Mammogram, left breast, medio-lateral oblique view. 44 y/o patient.
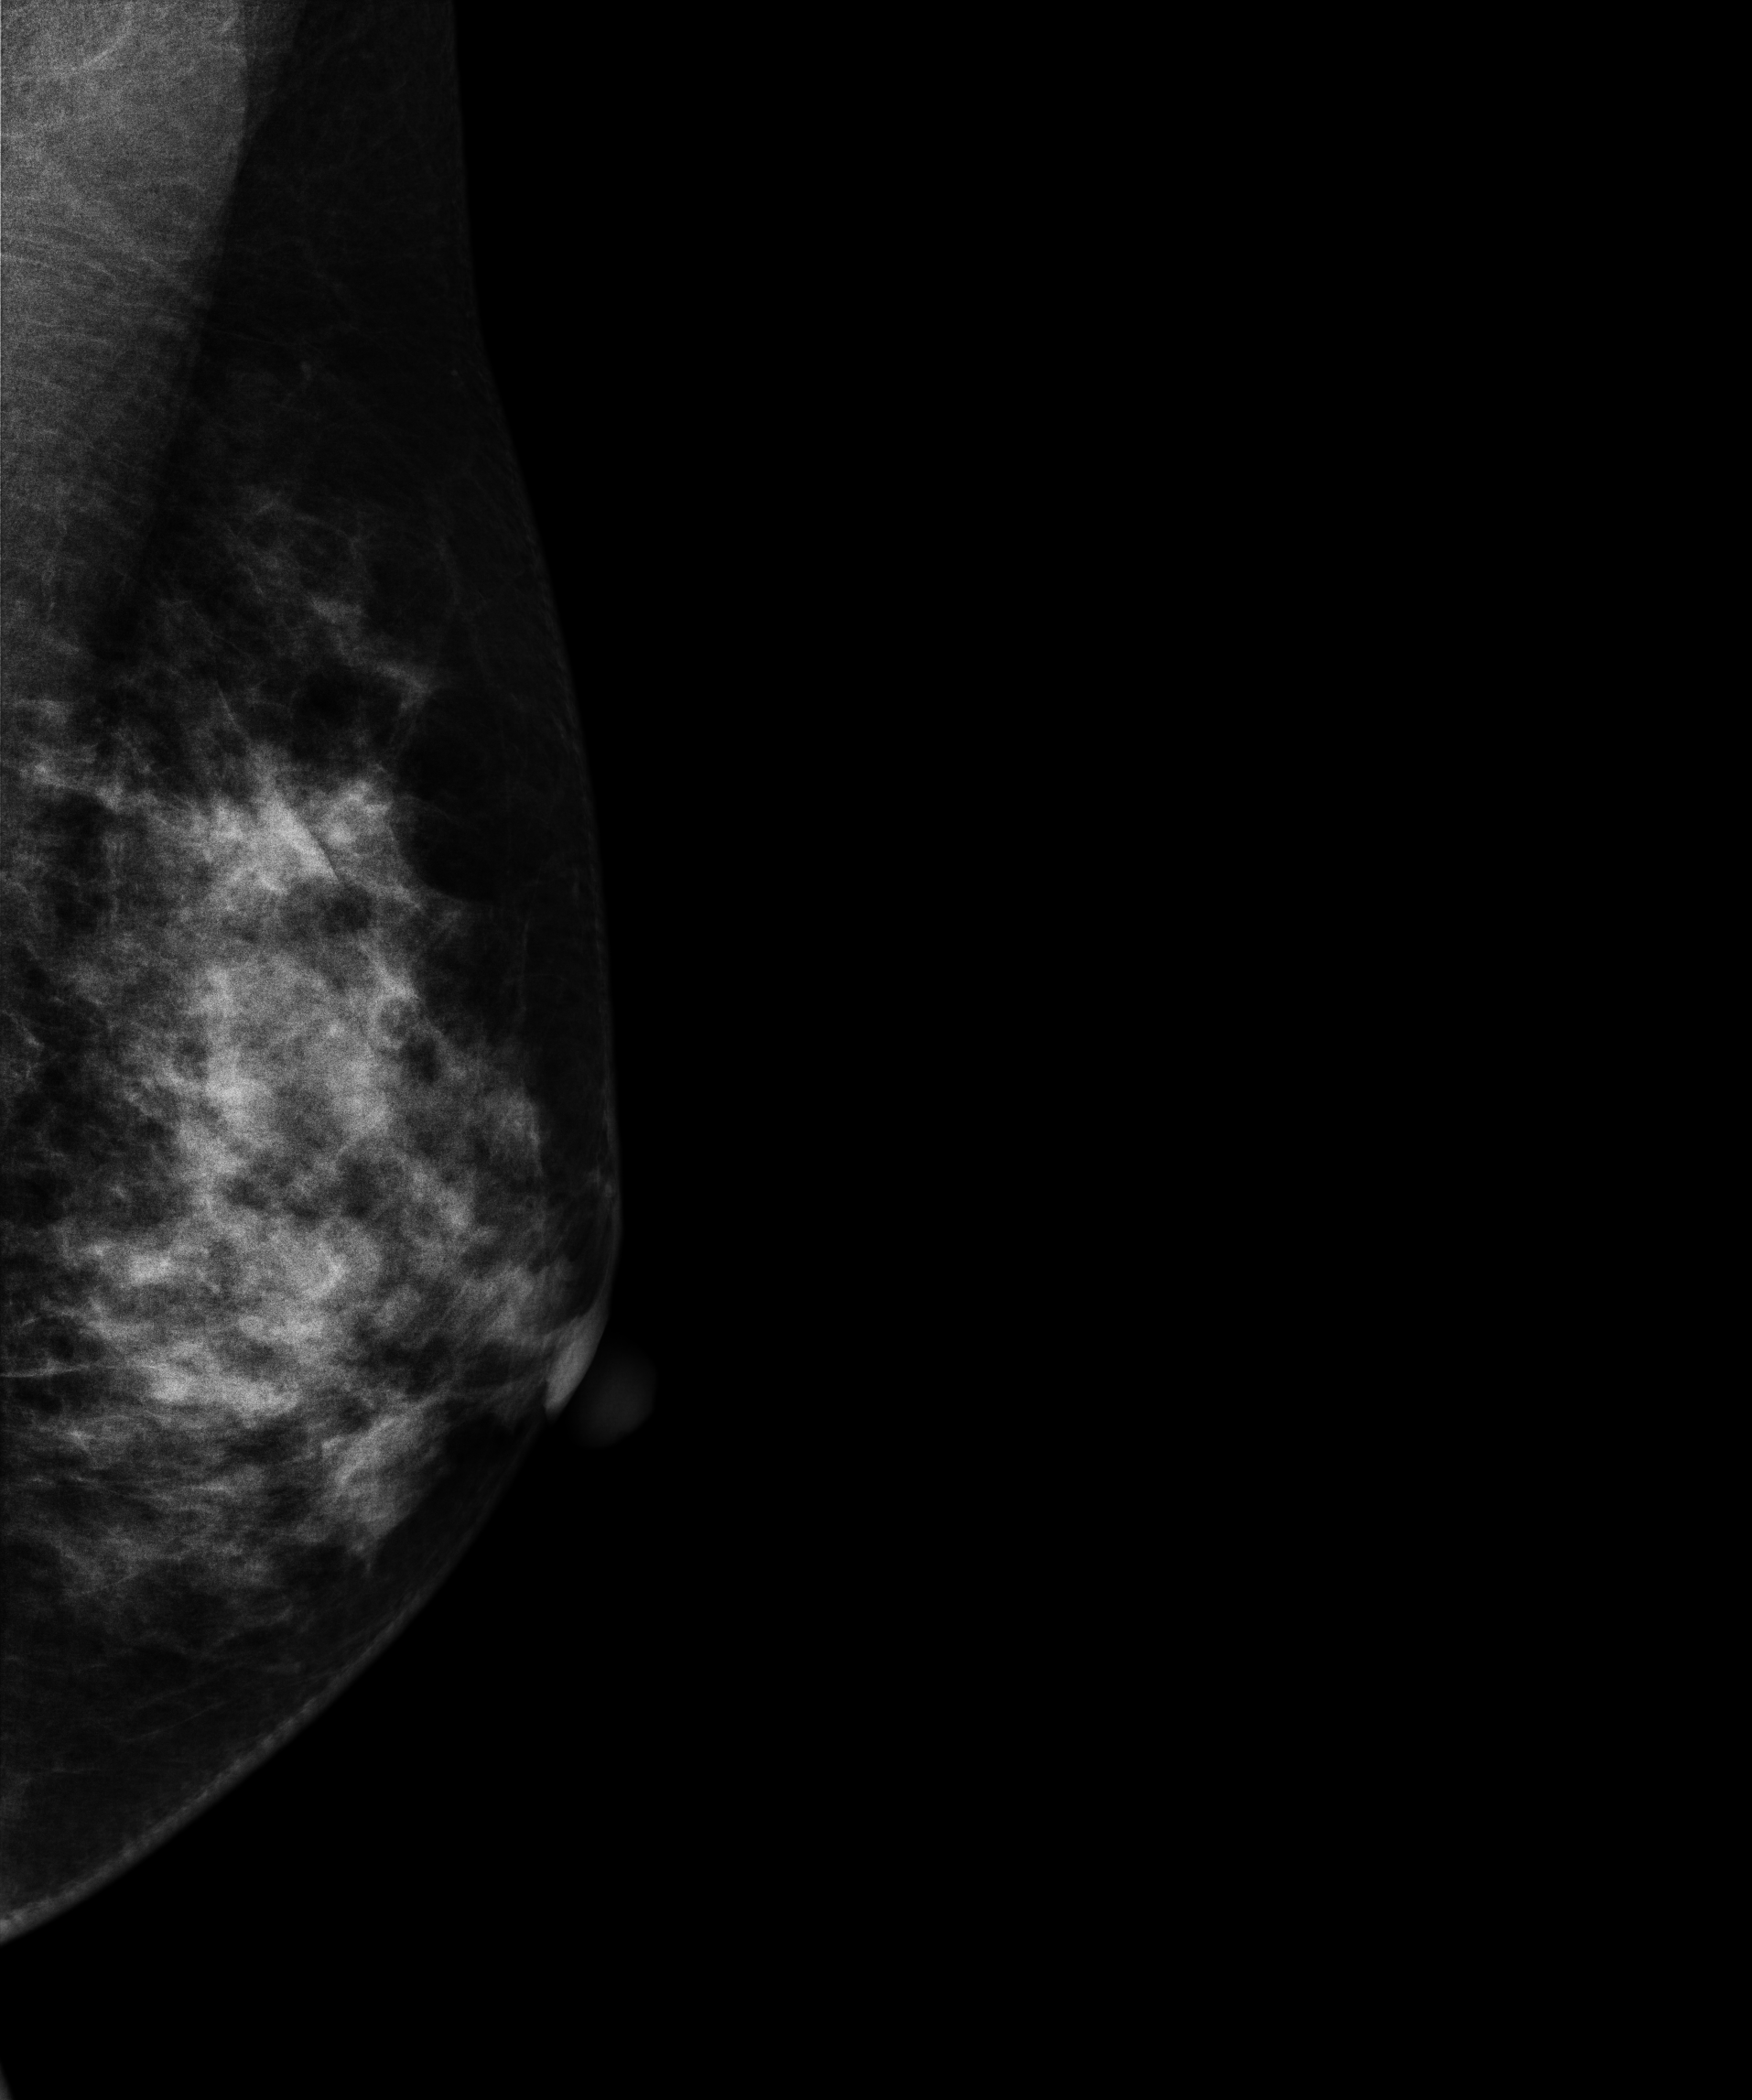
This breast has a mass, pathology-confirmed malignant.